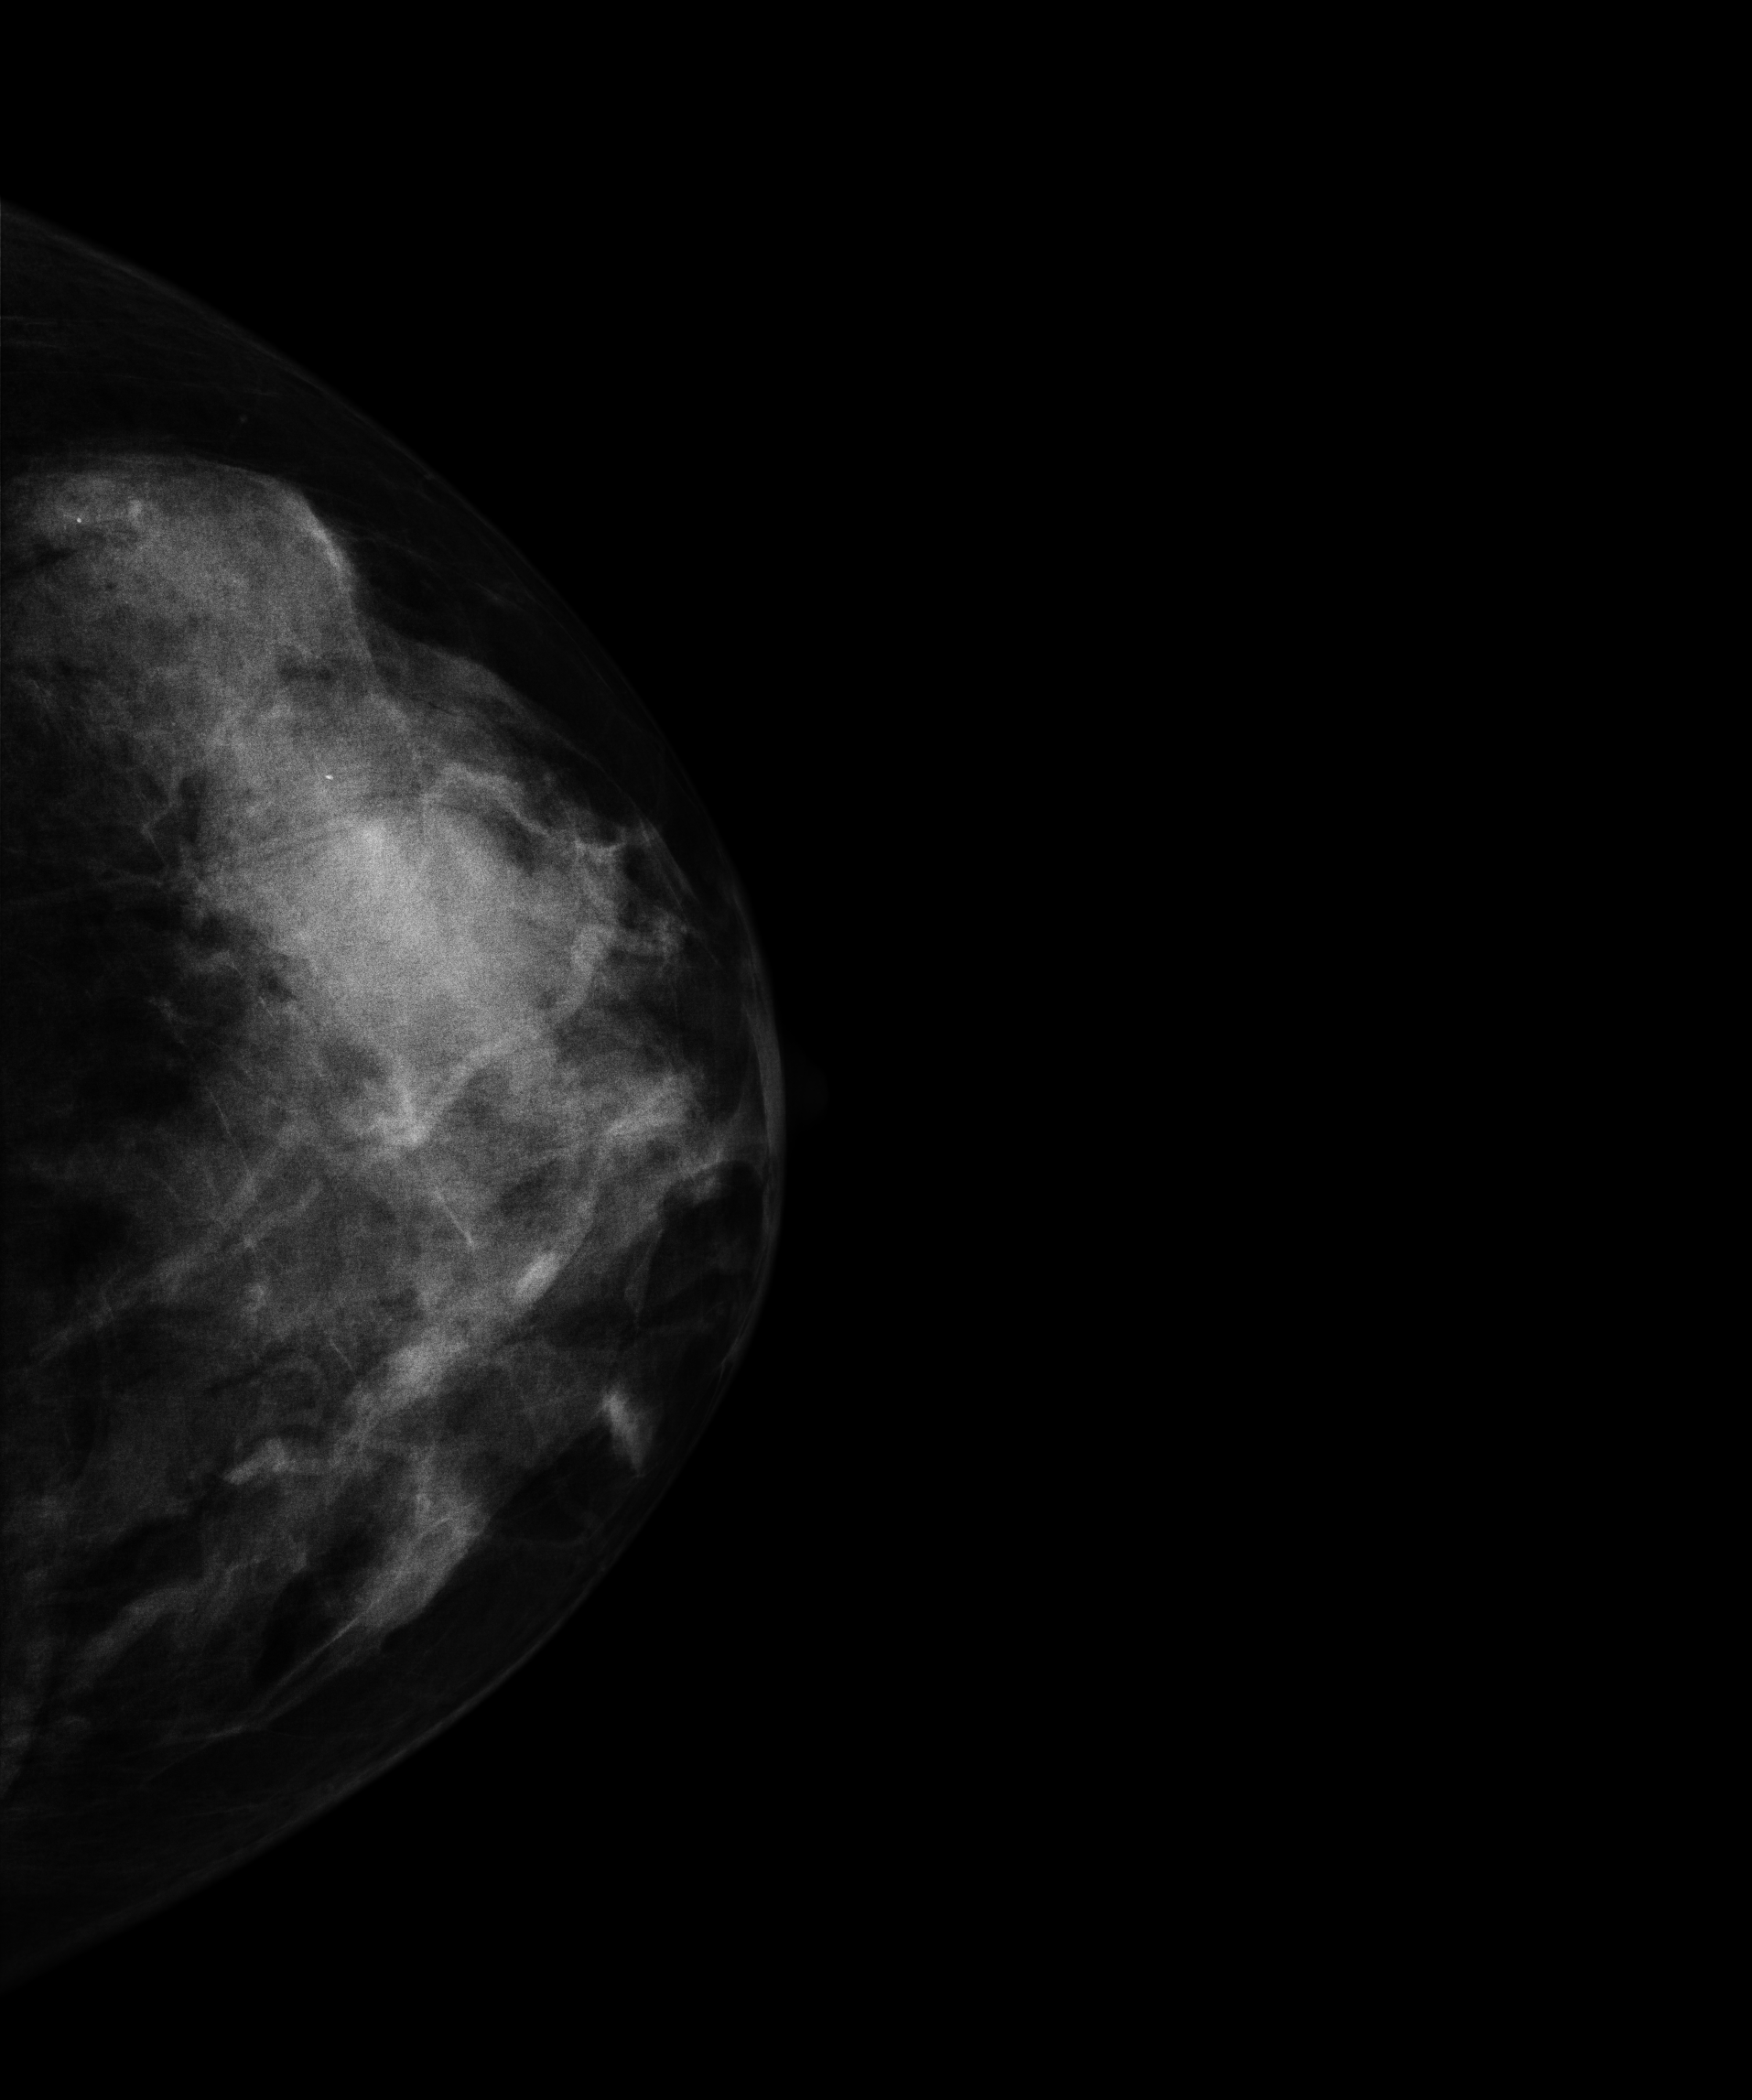
CC mammogram of the left breast. 63 y/o patient.
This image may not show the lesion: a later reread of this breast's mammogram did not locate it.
This breast has a mass, histologically confirmed malignant.